Mammogram, left breast, medio-lateral oblique view. 41-year-old patient.
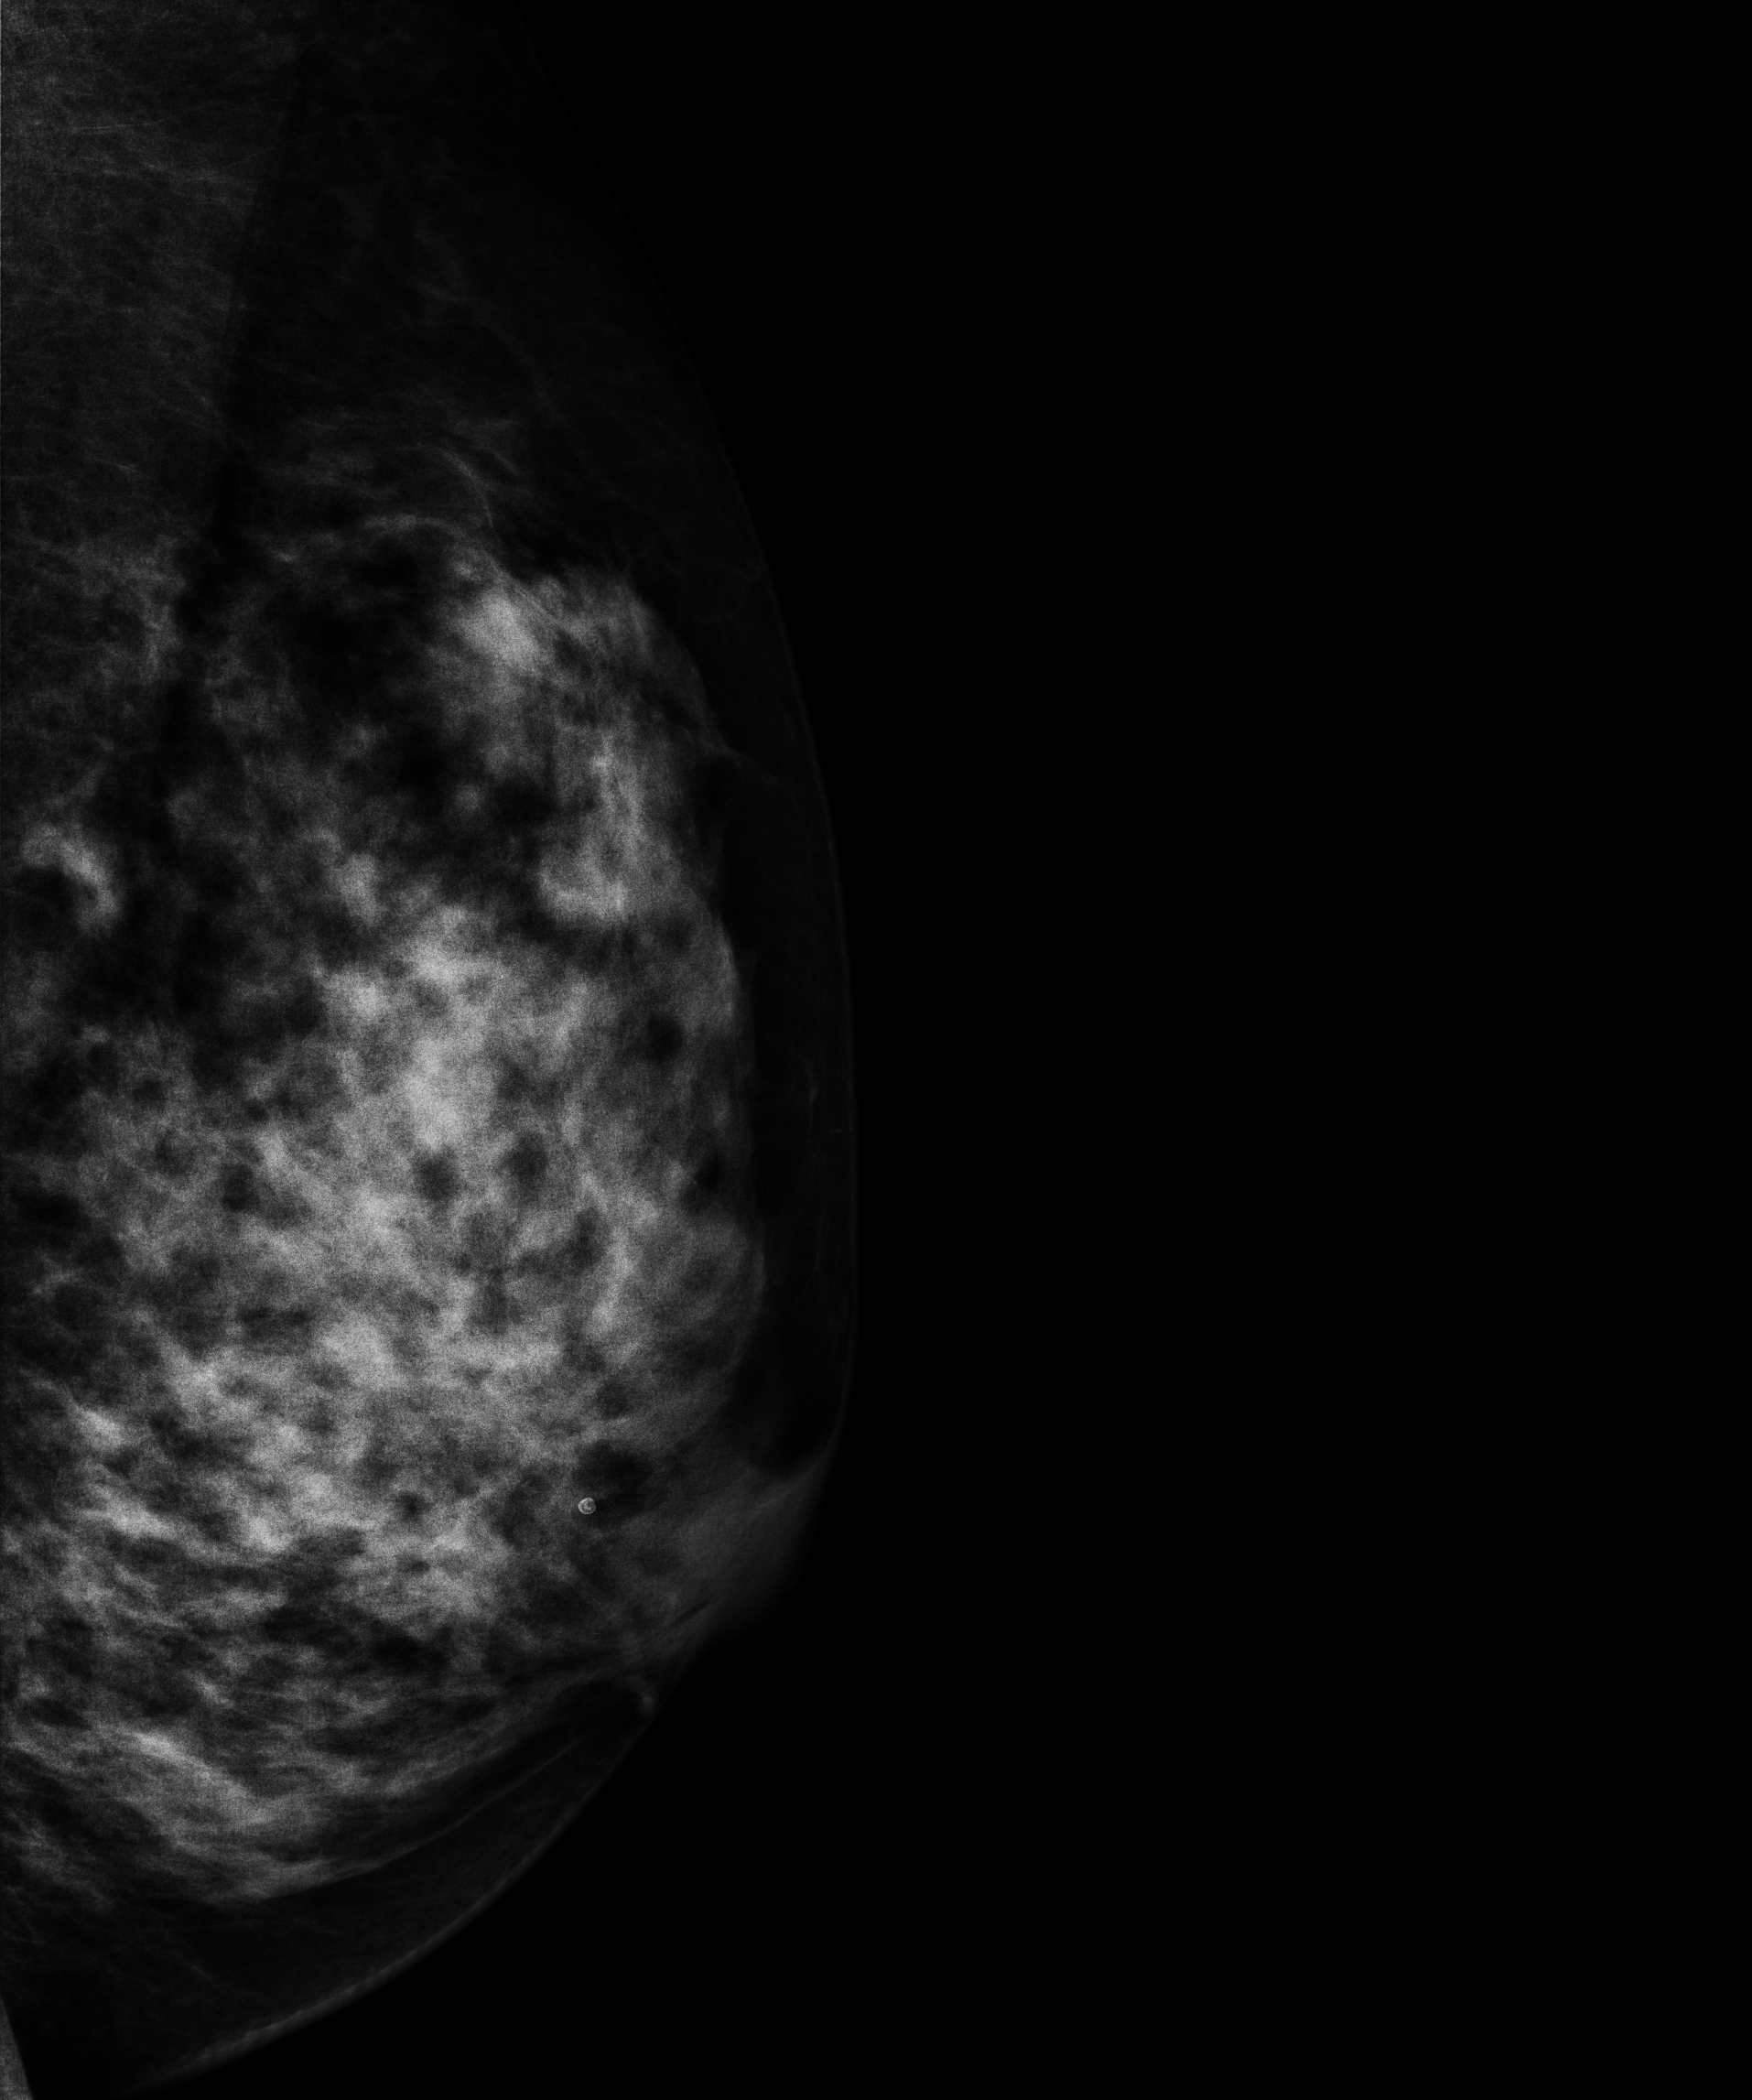
Contralateral breast — no documented abnormality on this side.